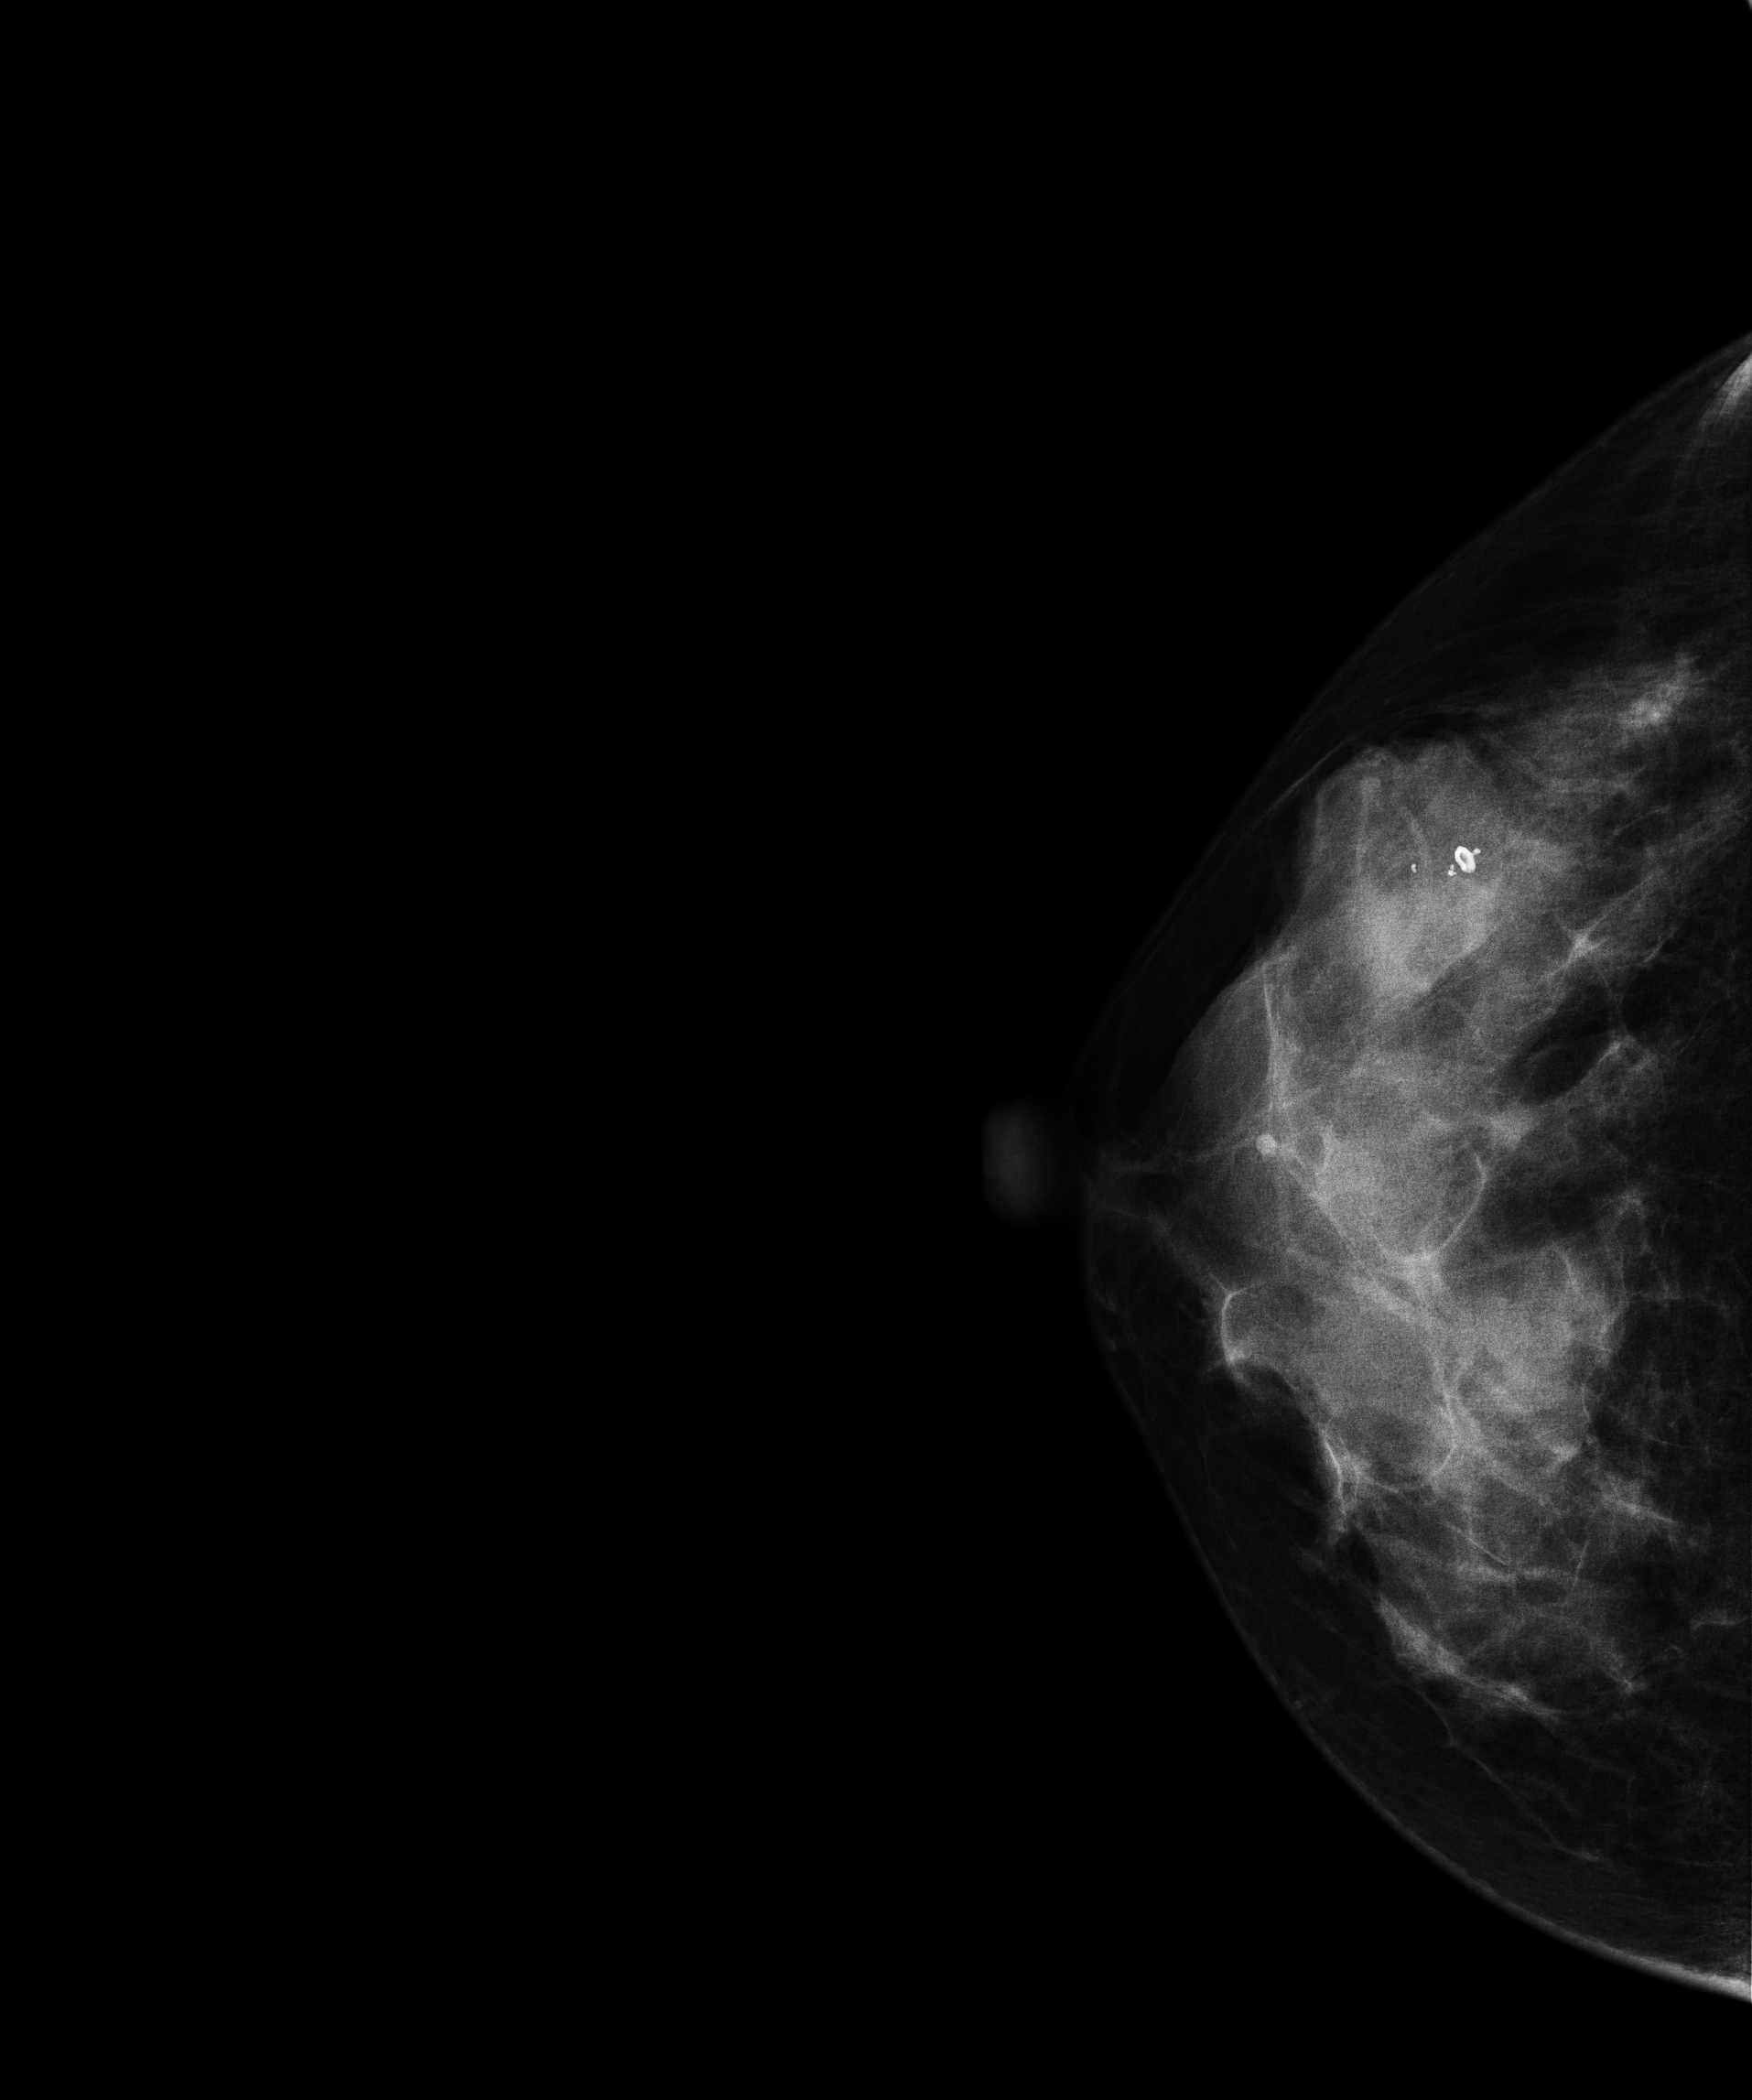
Mammogram — right CC. 51 y/o patient.
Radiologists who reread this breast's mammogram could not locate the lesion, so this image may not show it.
This breast has a mass and calcifications, histologically confirmed benign.